CC mammogram of the left breast. 48-year-old patient.
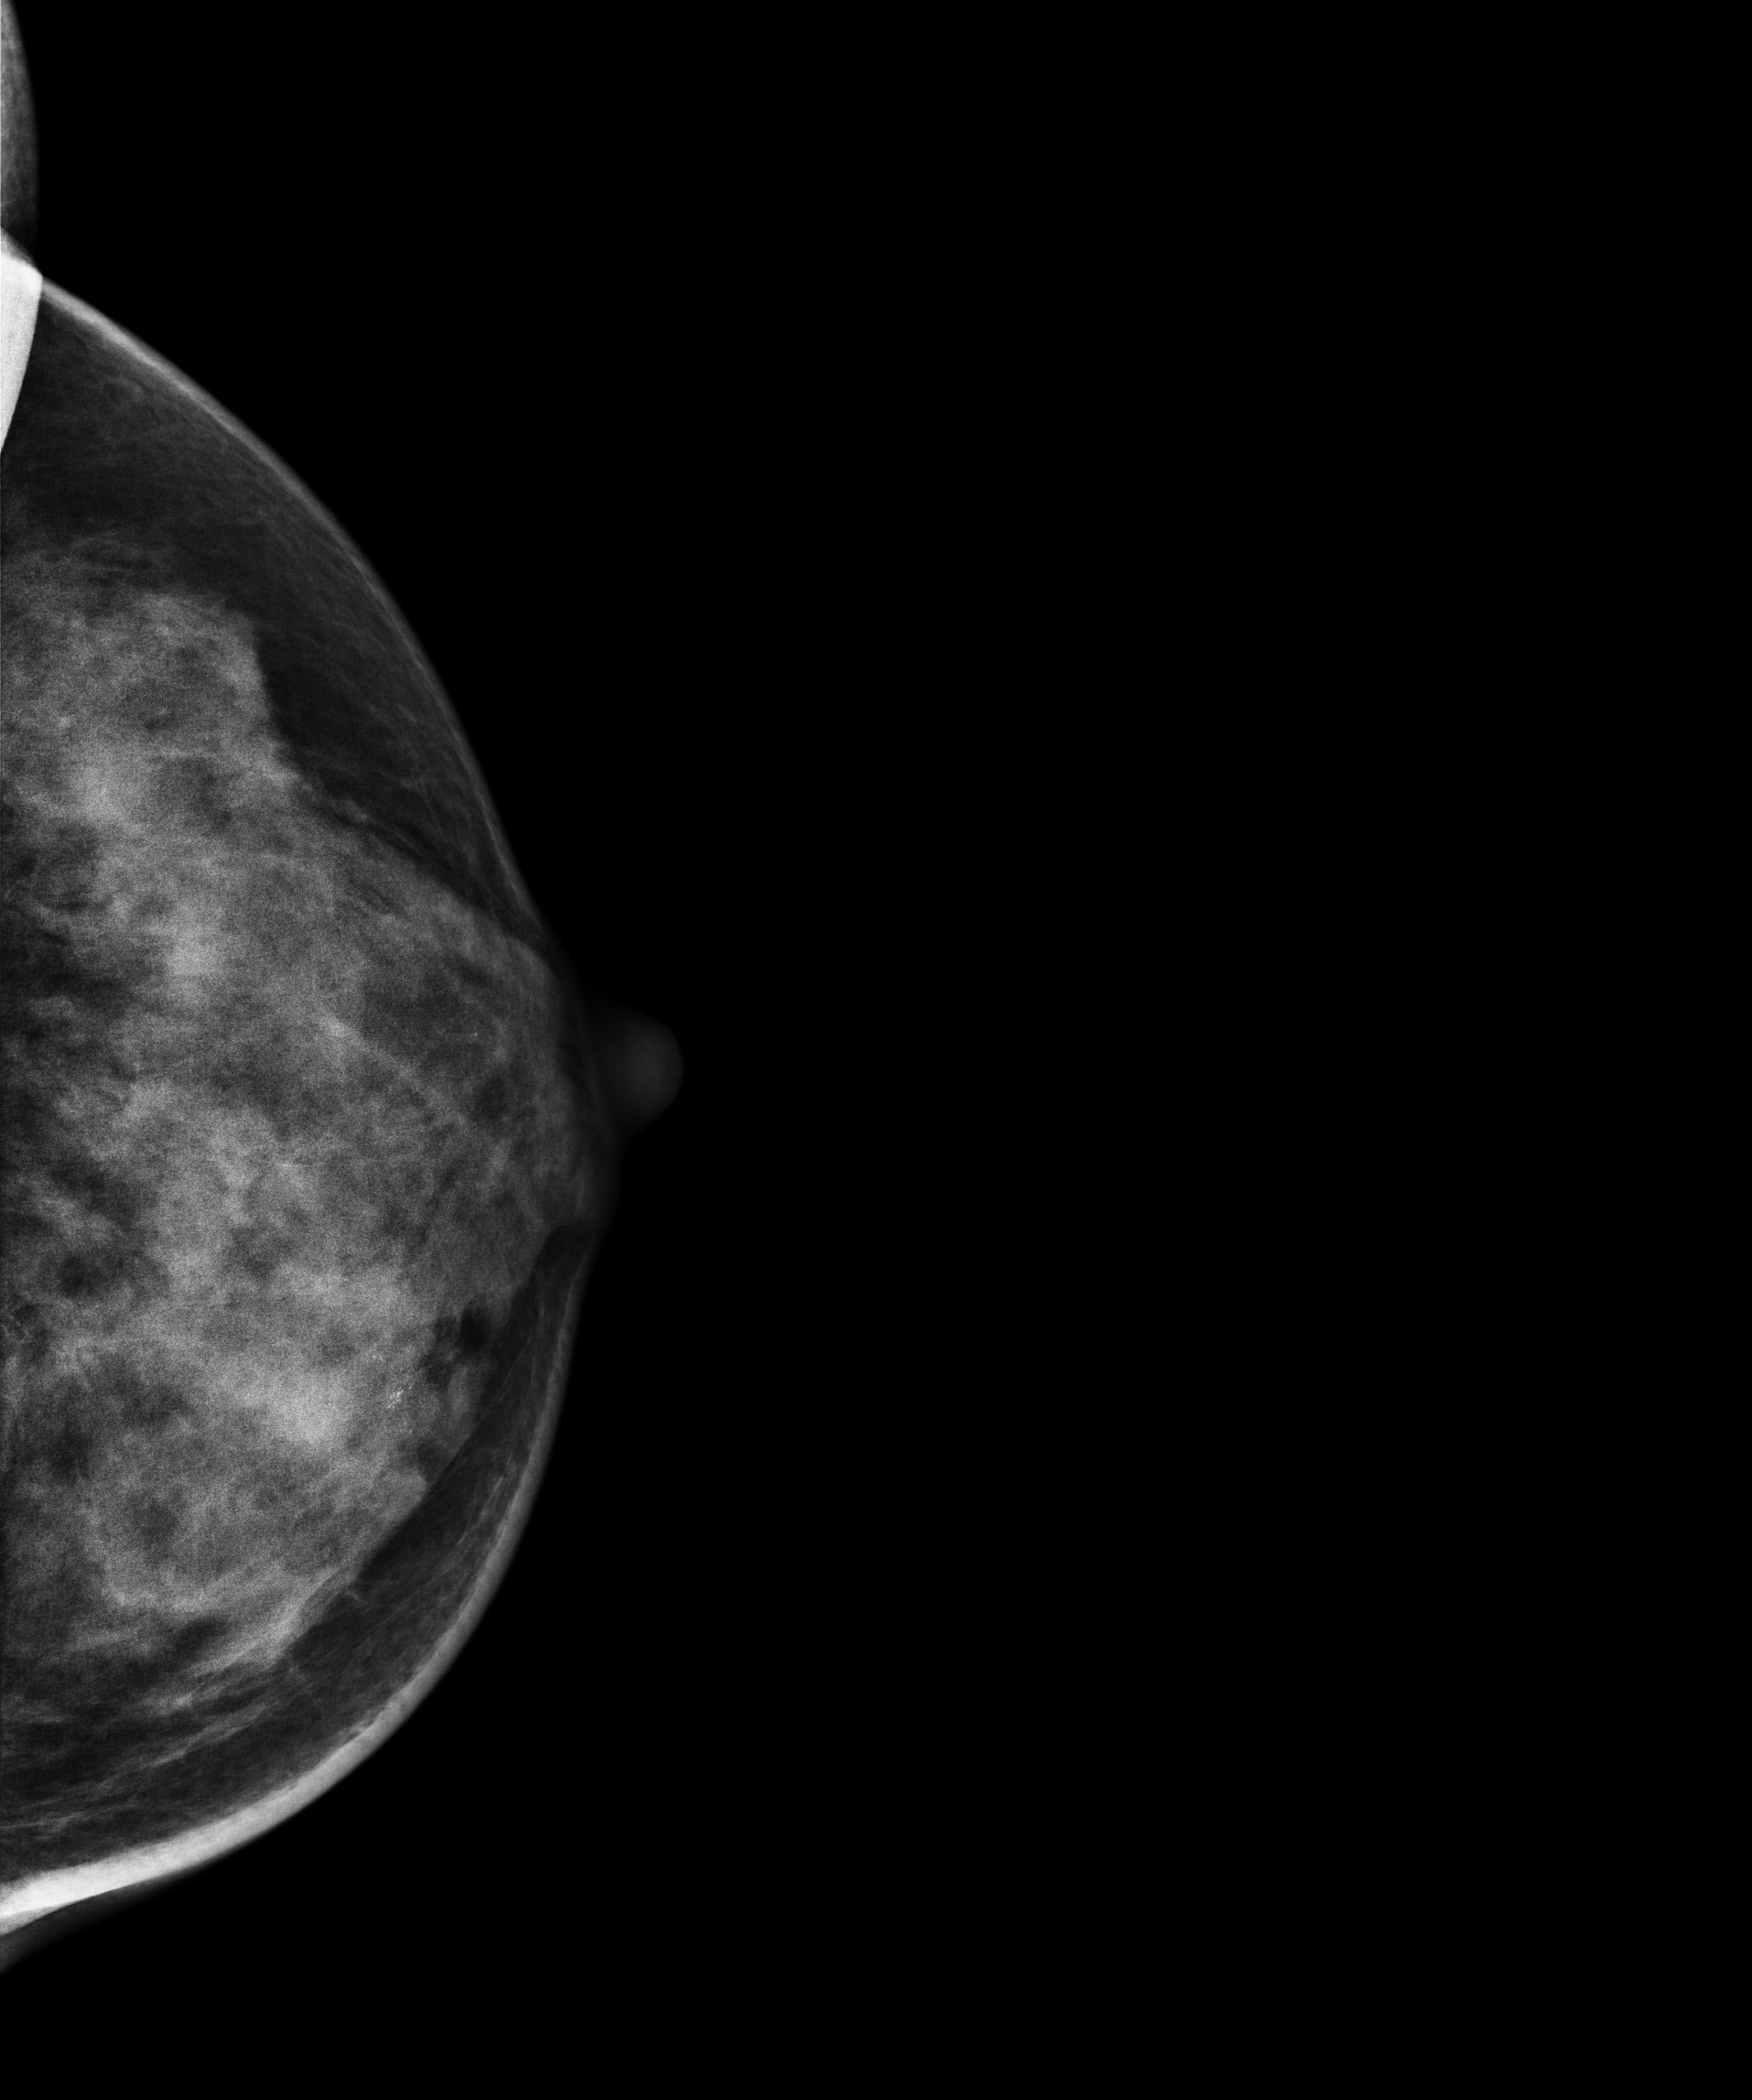
This breast has a mass and calcifications, biopsy-proven malignant.